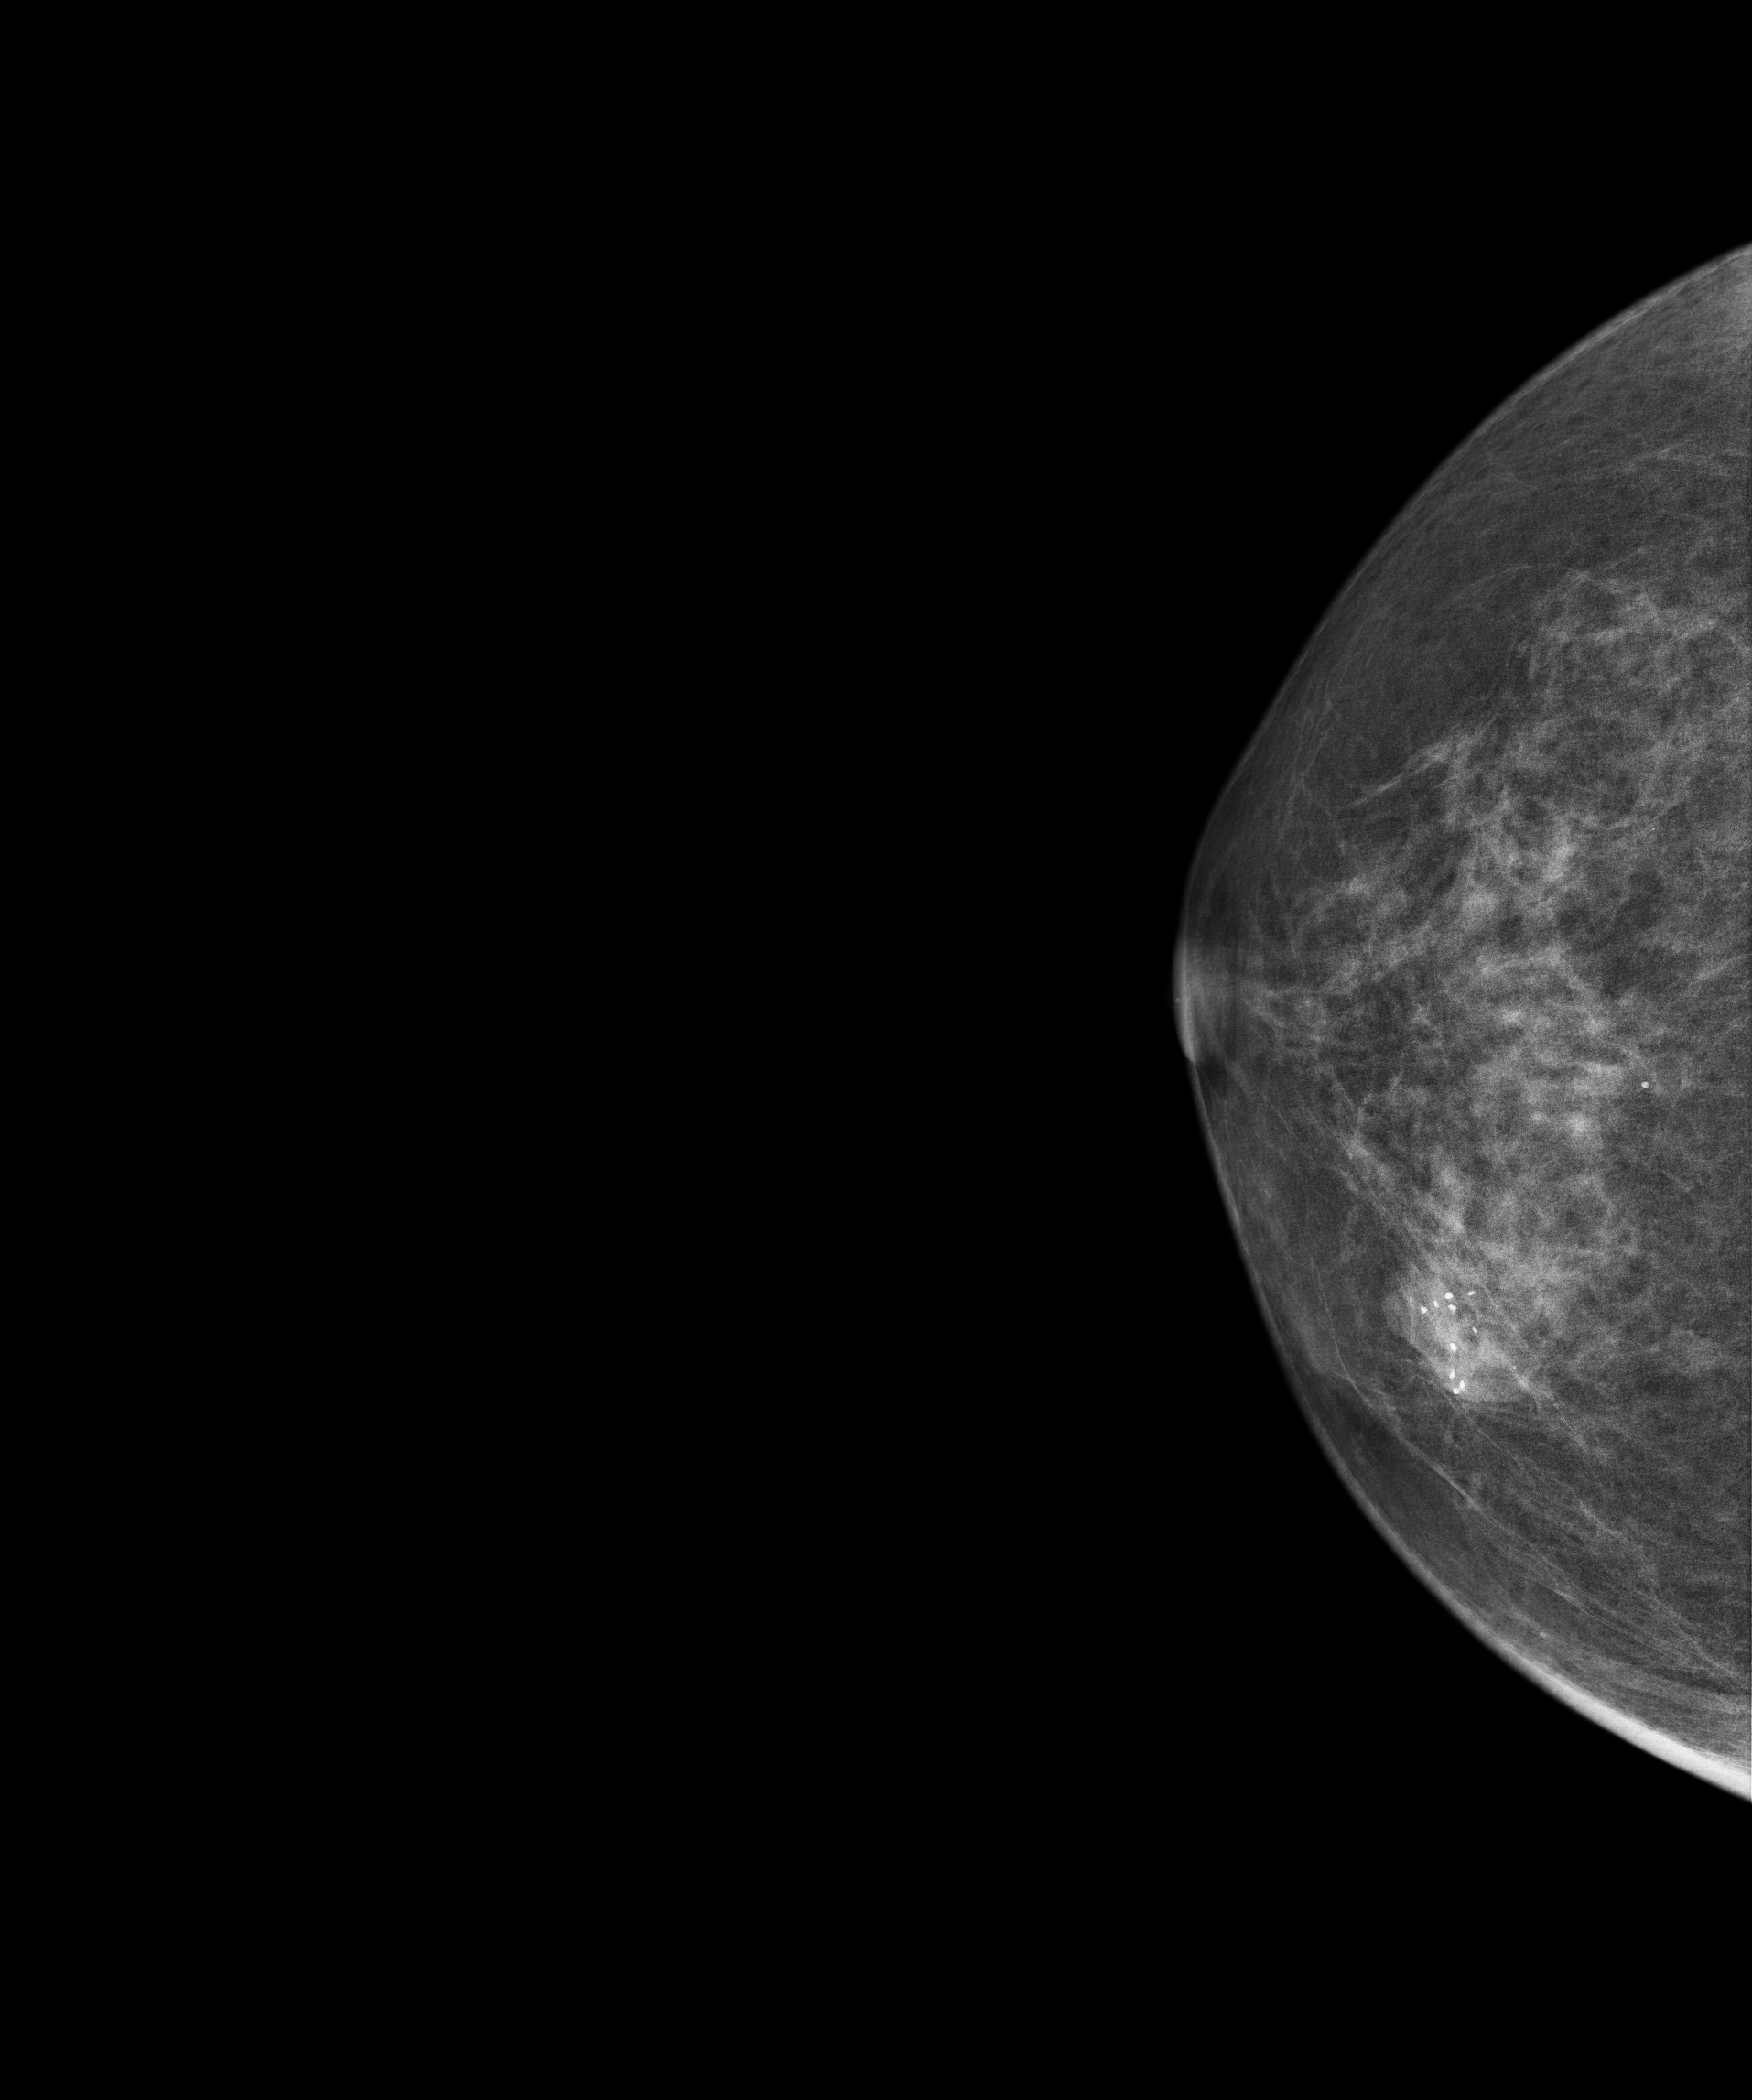
Mammogram, right breast, CC view. 67-year-old patient.
This breast has a mass and calcifications, biopsy-confirmed benign.